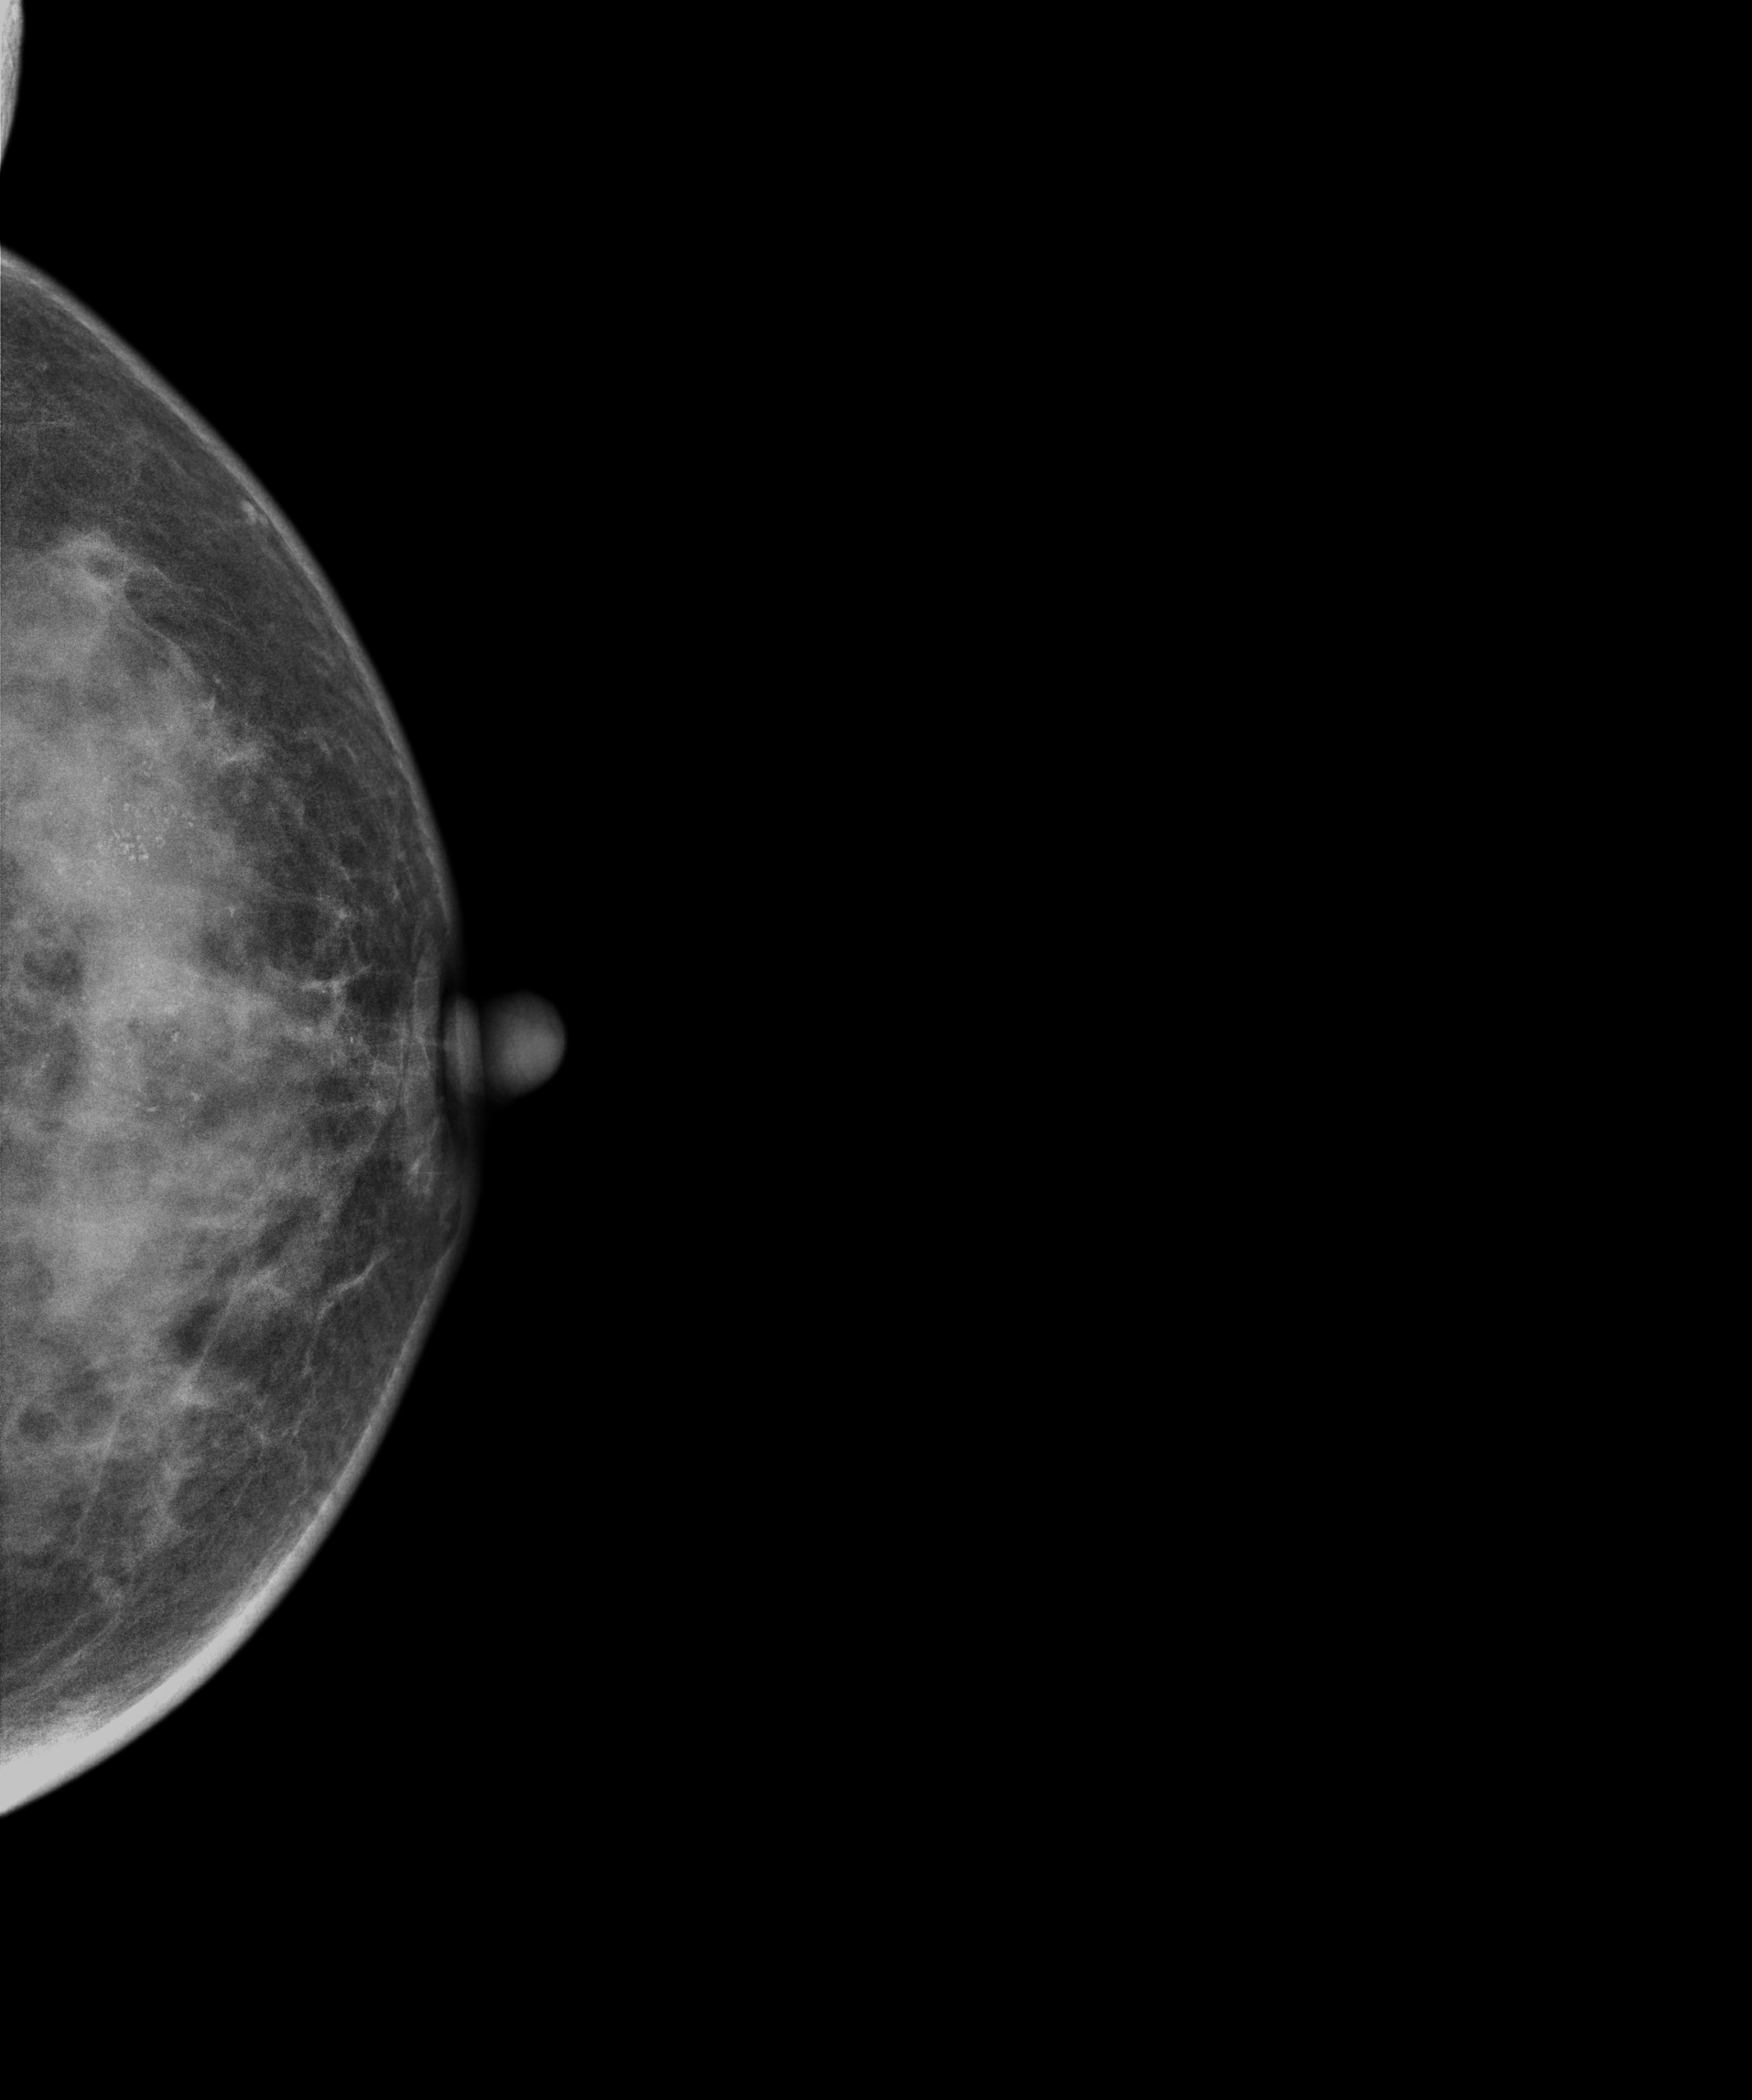
Mammogram, left breast, cranio-caudal view. Patient age 56.
This breast has a mass and calcifications, biopsy-proven malignant. Molecular subtype: HER2-enriched.